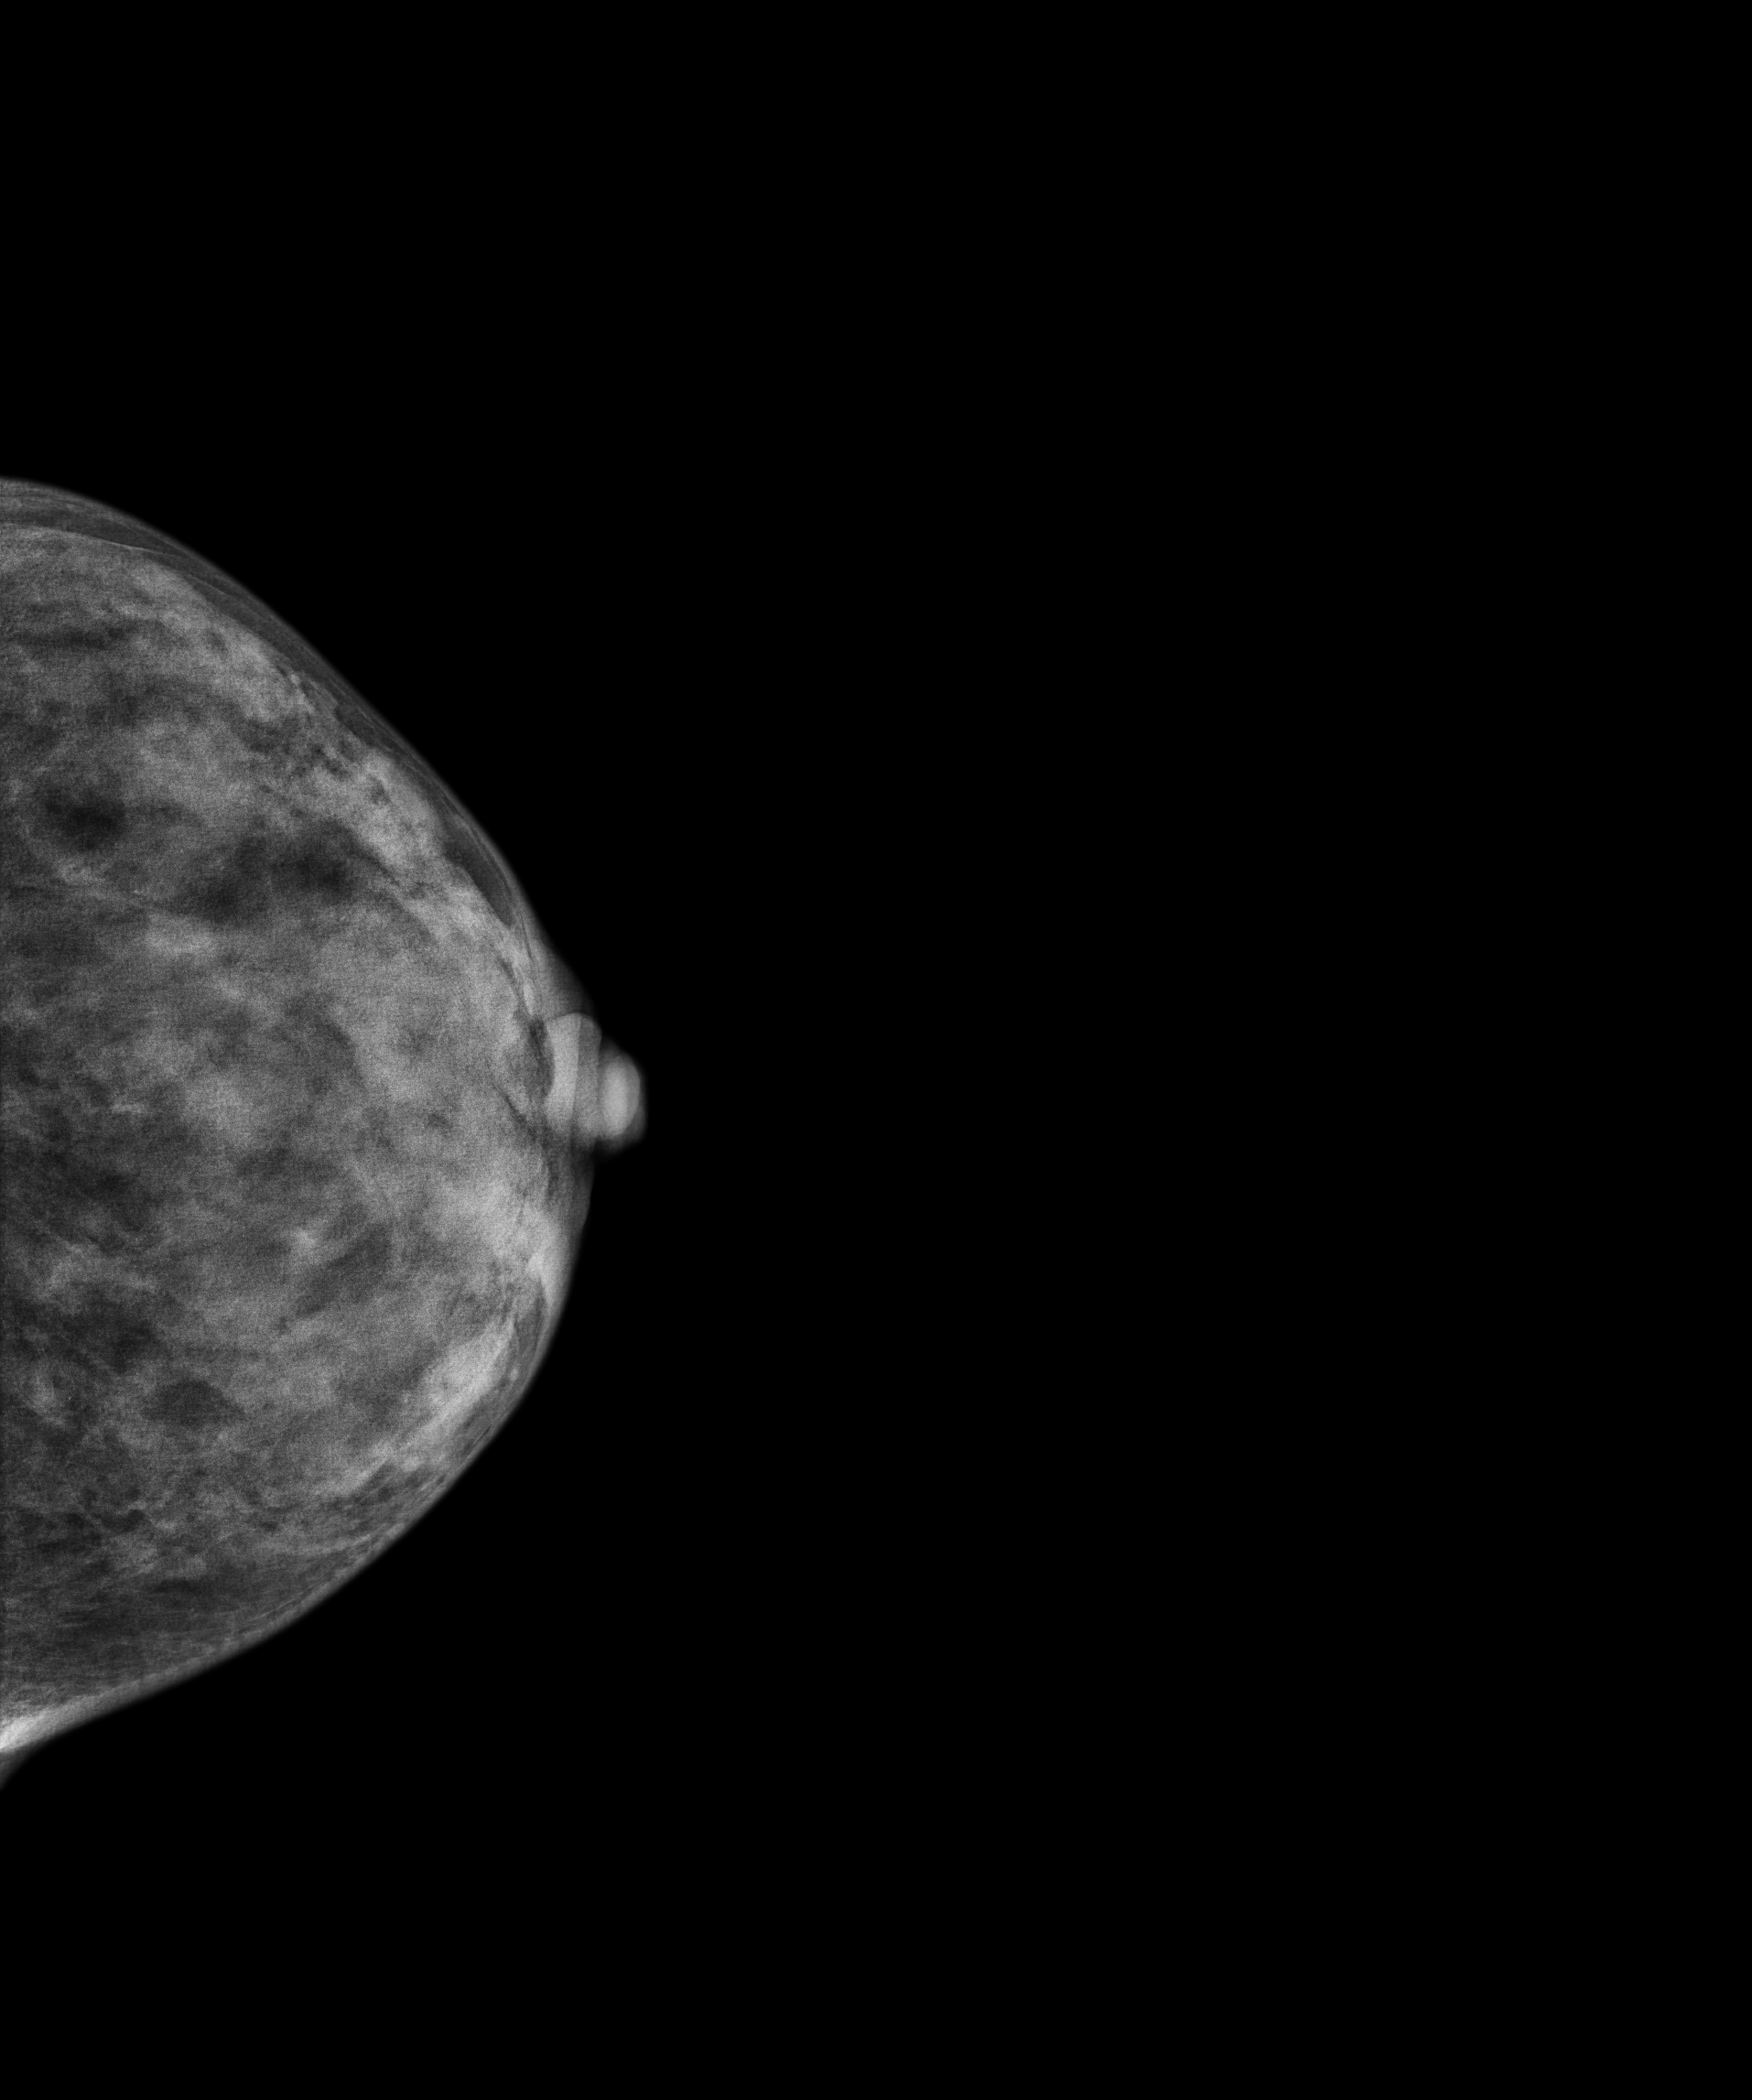
Mammogram — left cranio-caudal. 46-year-old patient.
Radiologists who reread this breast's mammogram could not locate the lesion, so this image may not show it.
This breast has a mass, biopsy-proven malignant. Molecular subtype: luminal B.